Mammogram — right CC. 60 y/o patient.
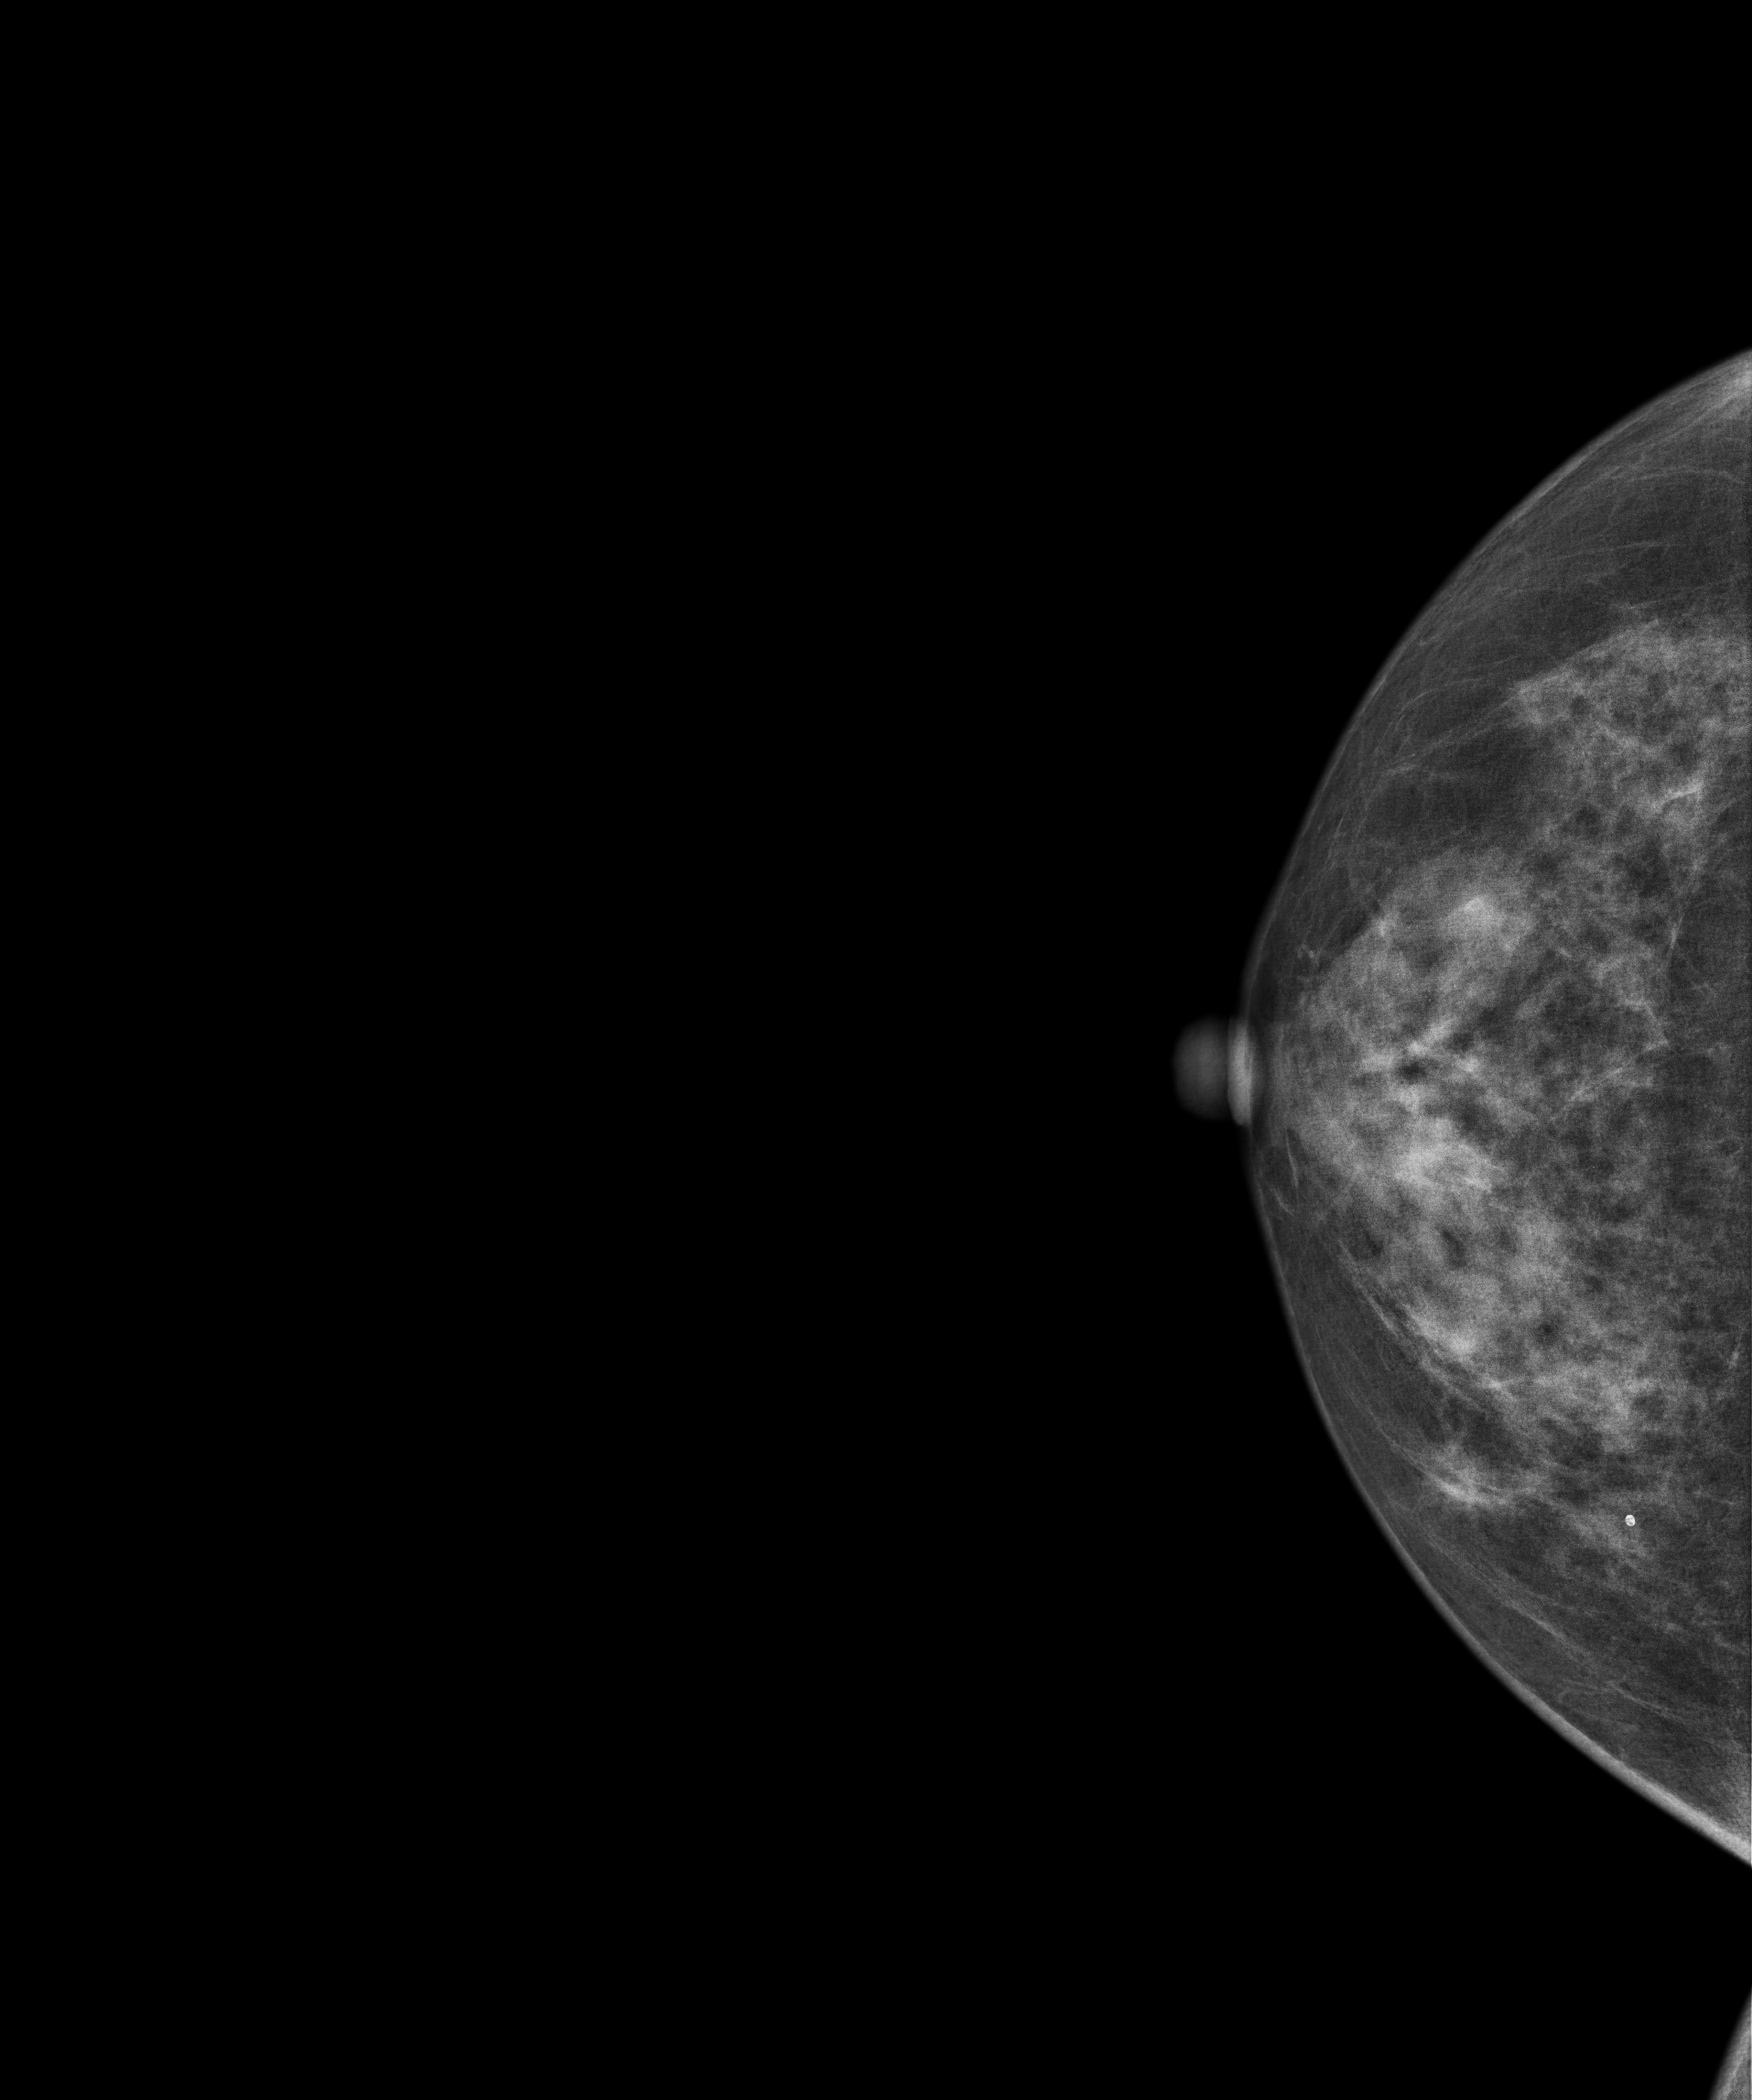
Contralateral breast — no documented abnormality on this side.